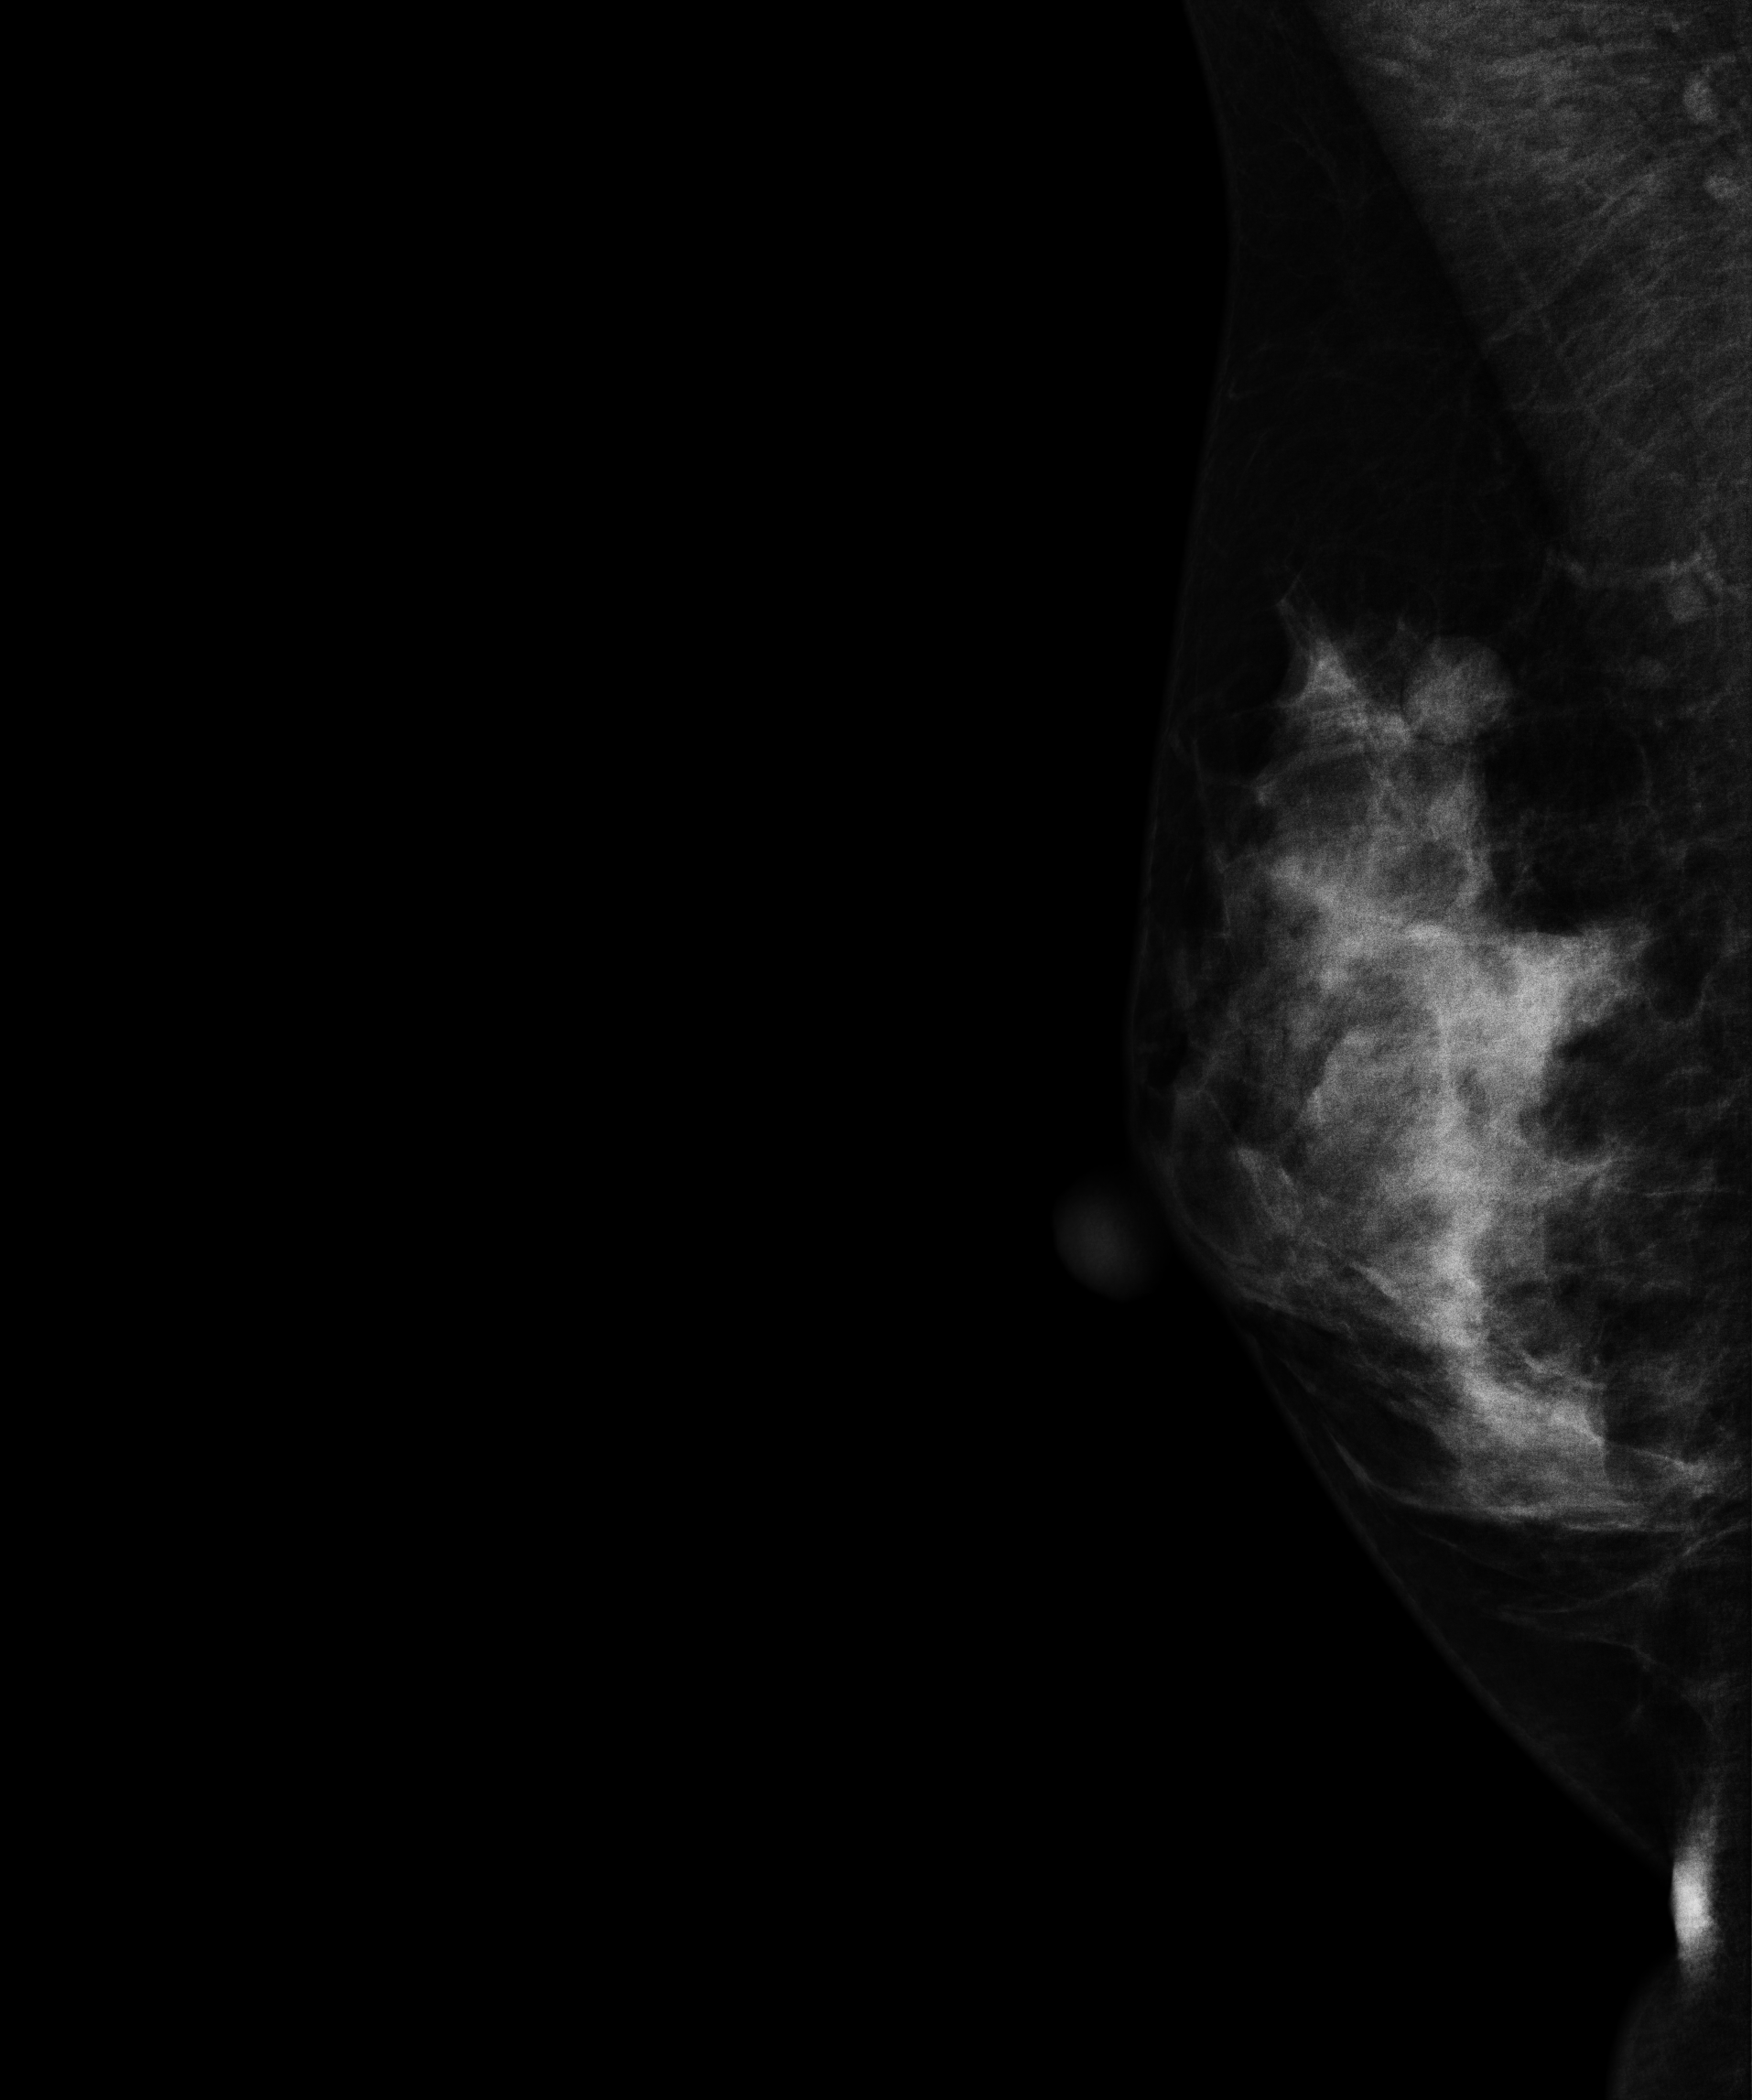
Mammogram, right breast, medio-lateral oblique view. 41 y/o patient.
This breast has a mass, biopsy-confirmed malignant. Molecular subtype: luminal B.